Mammogram — left CC. 35-year-old patient.
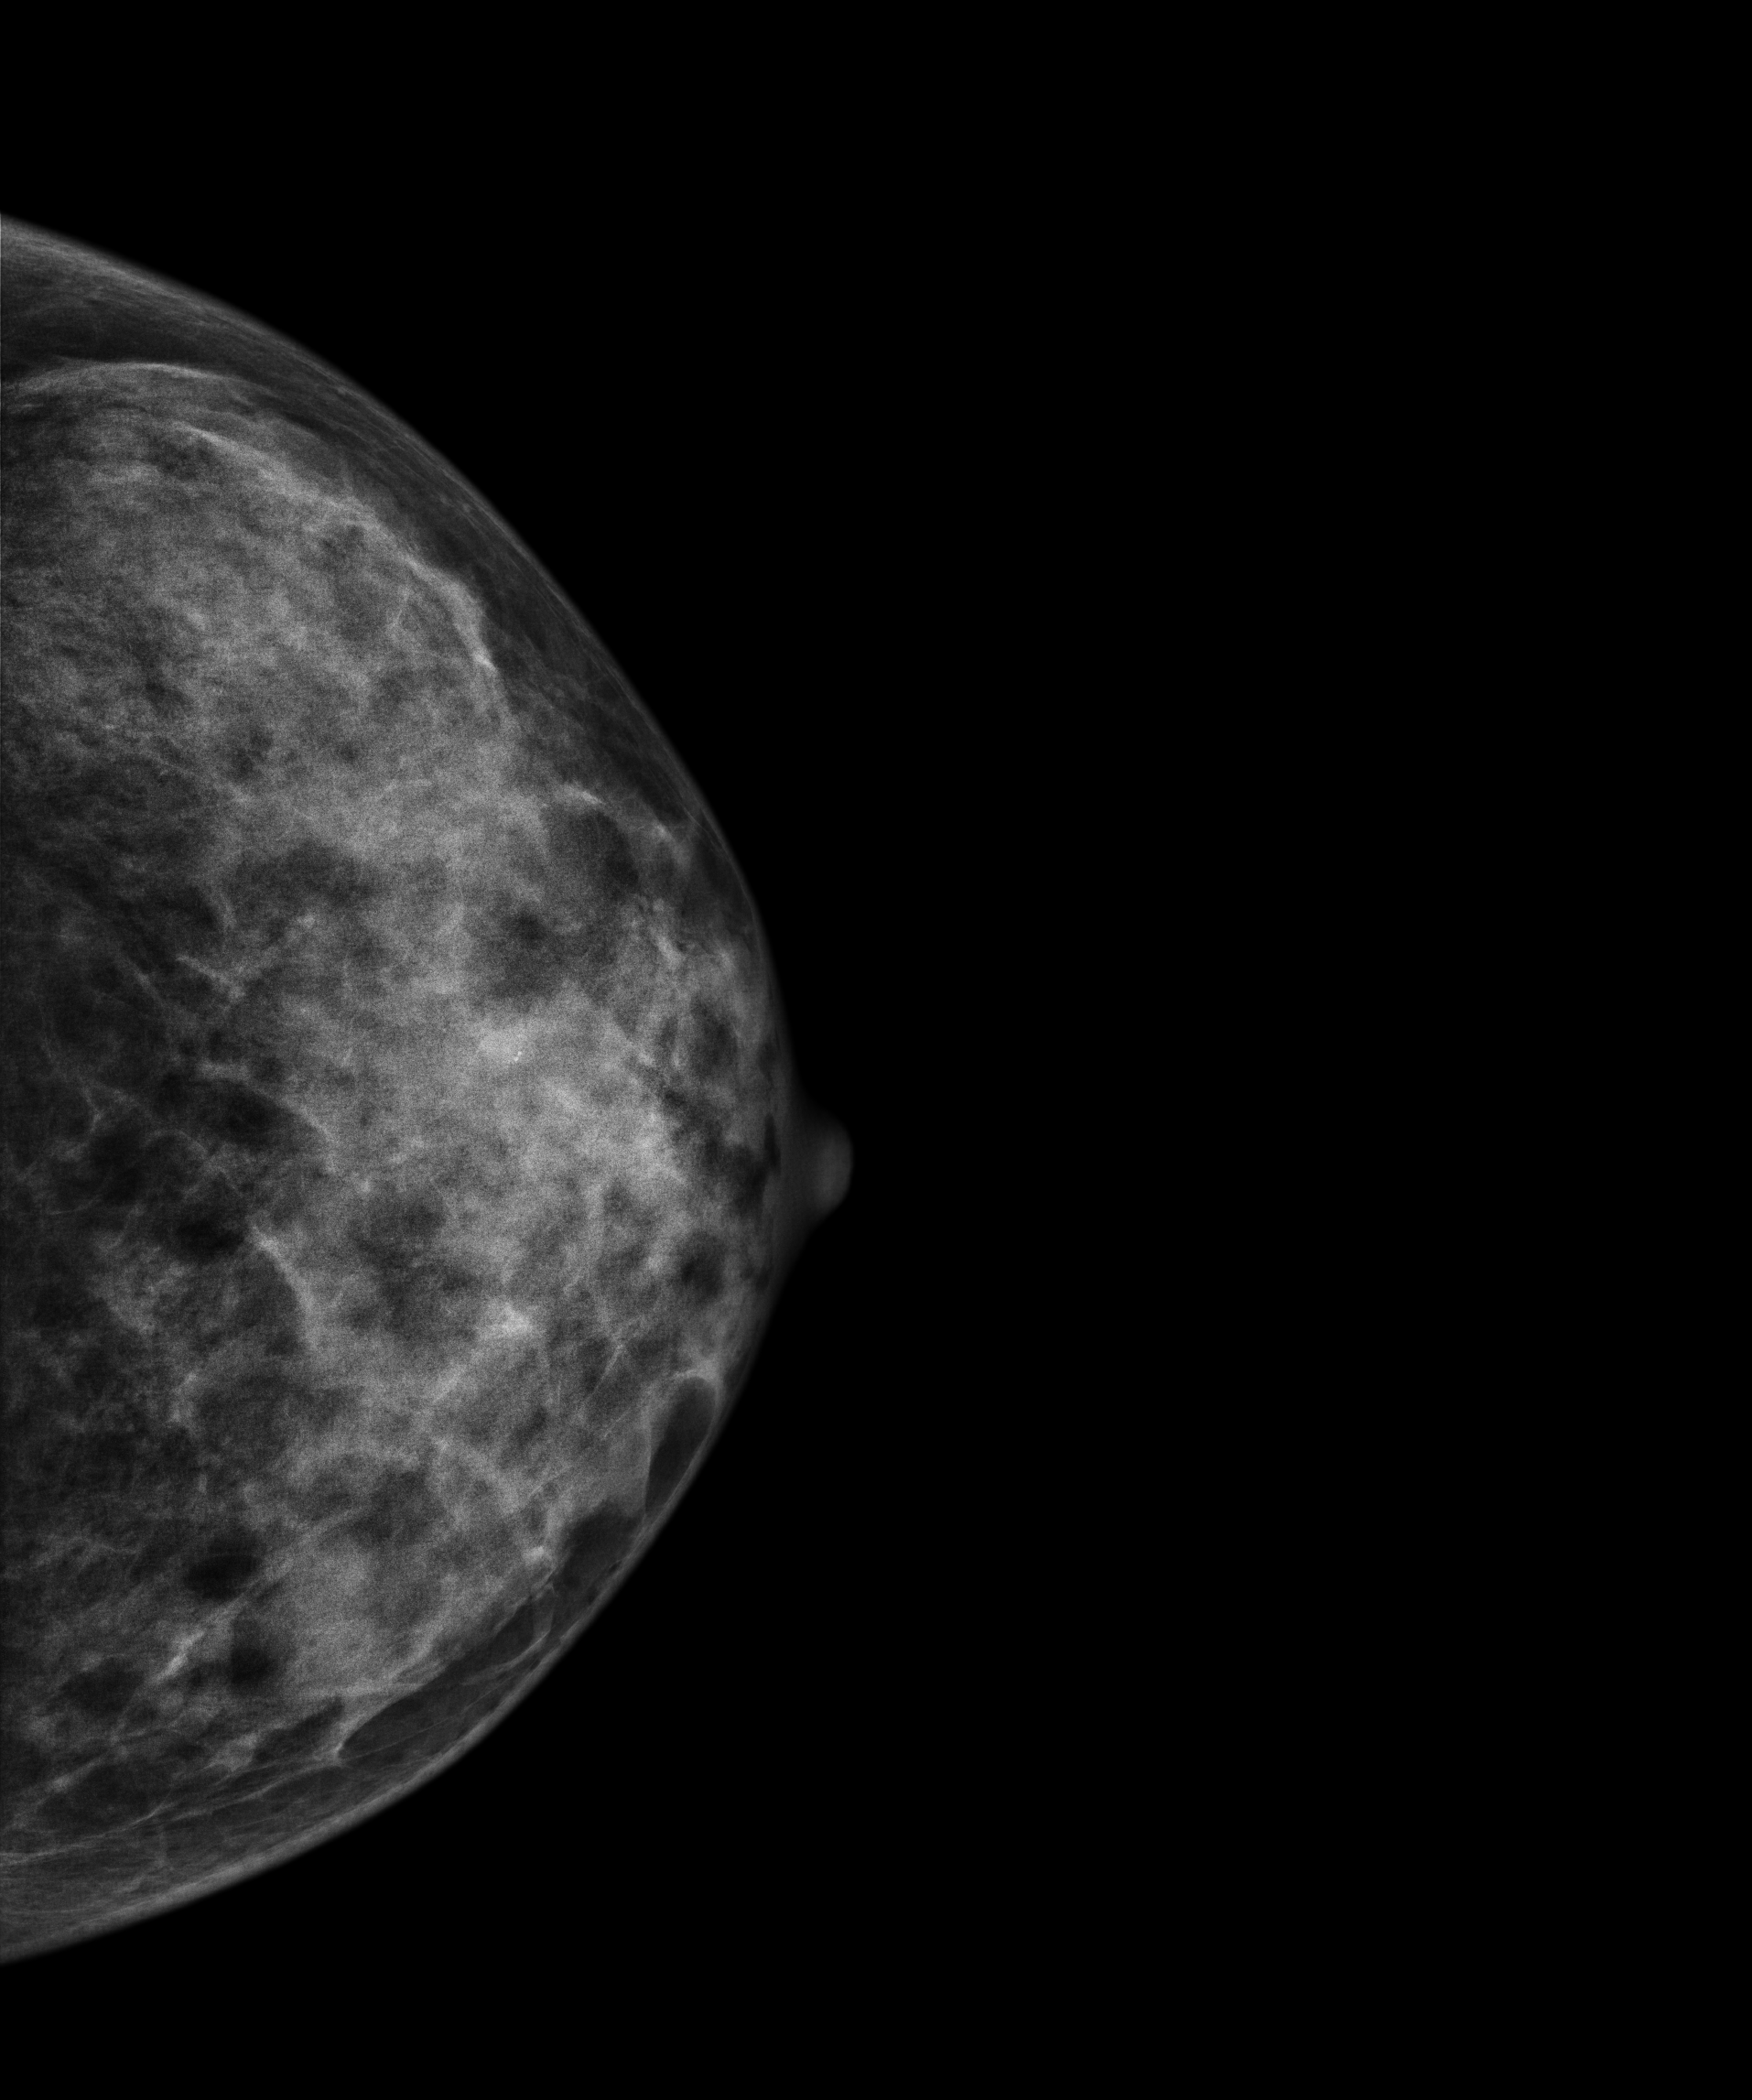
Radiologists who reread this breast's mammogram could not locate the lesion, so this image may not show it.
This breast has a mass, pathology-confirmed benign.